Right-breast mammogram, cranio-caudal. 39 y/o patient.
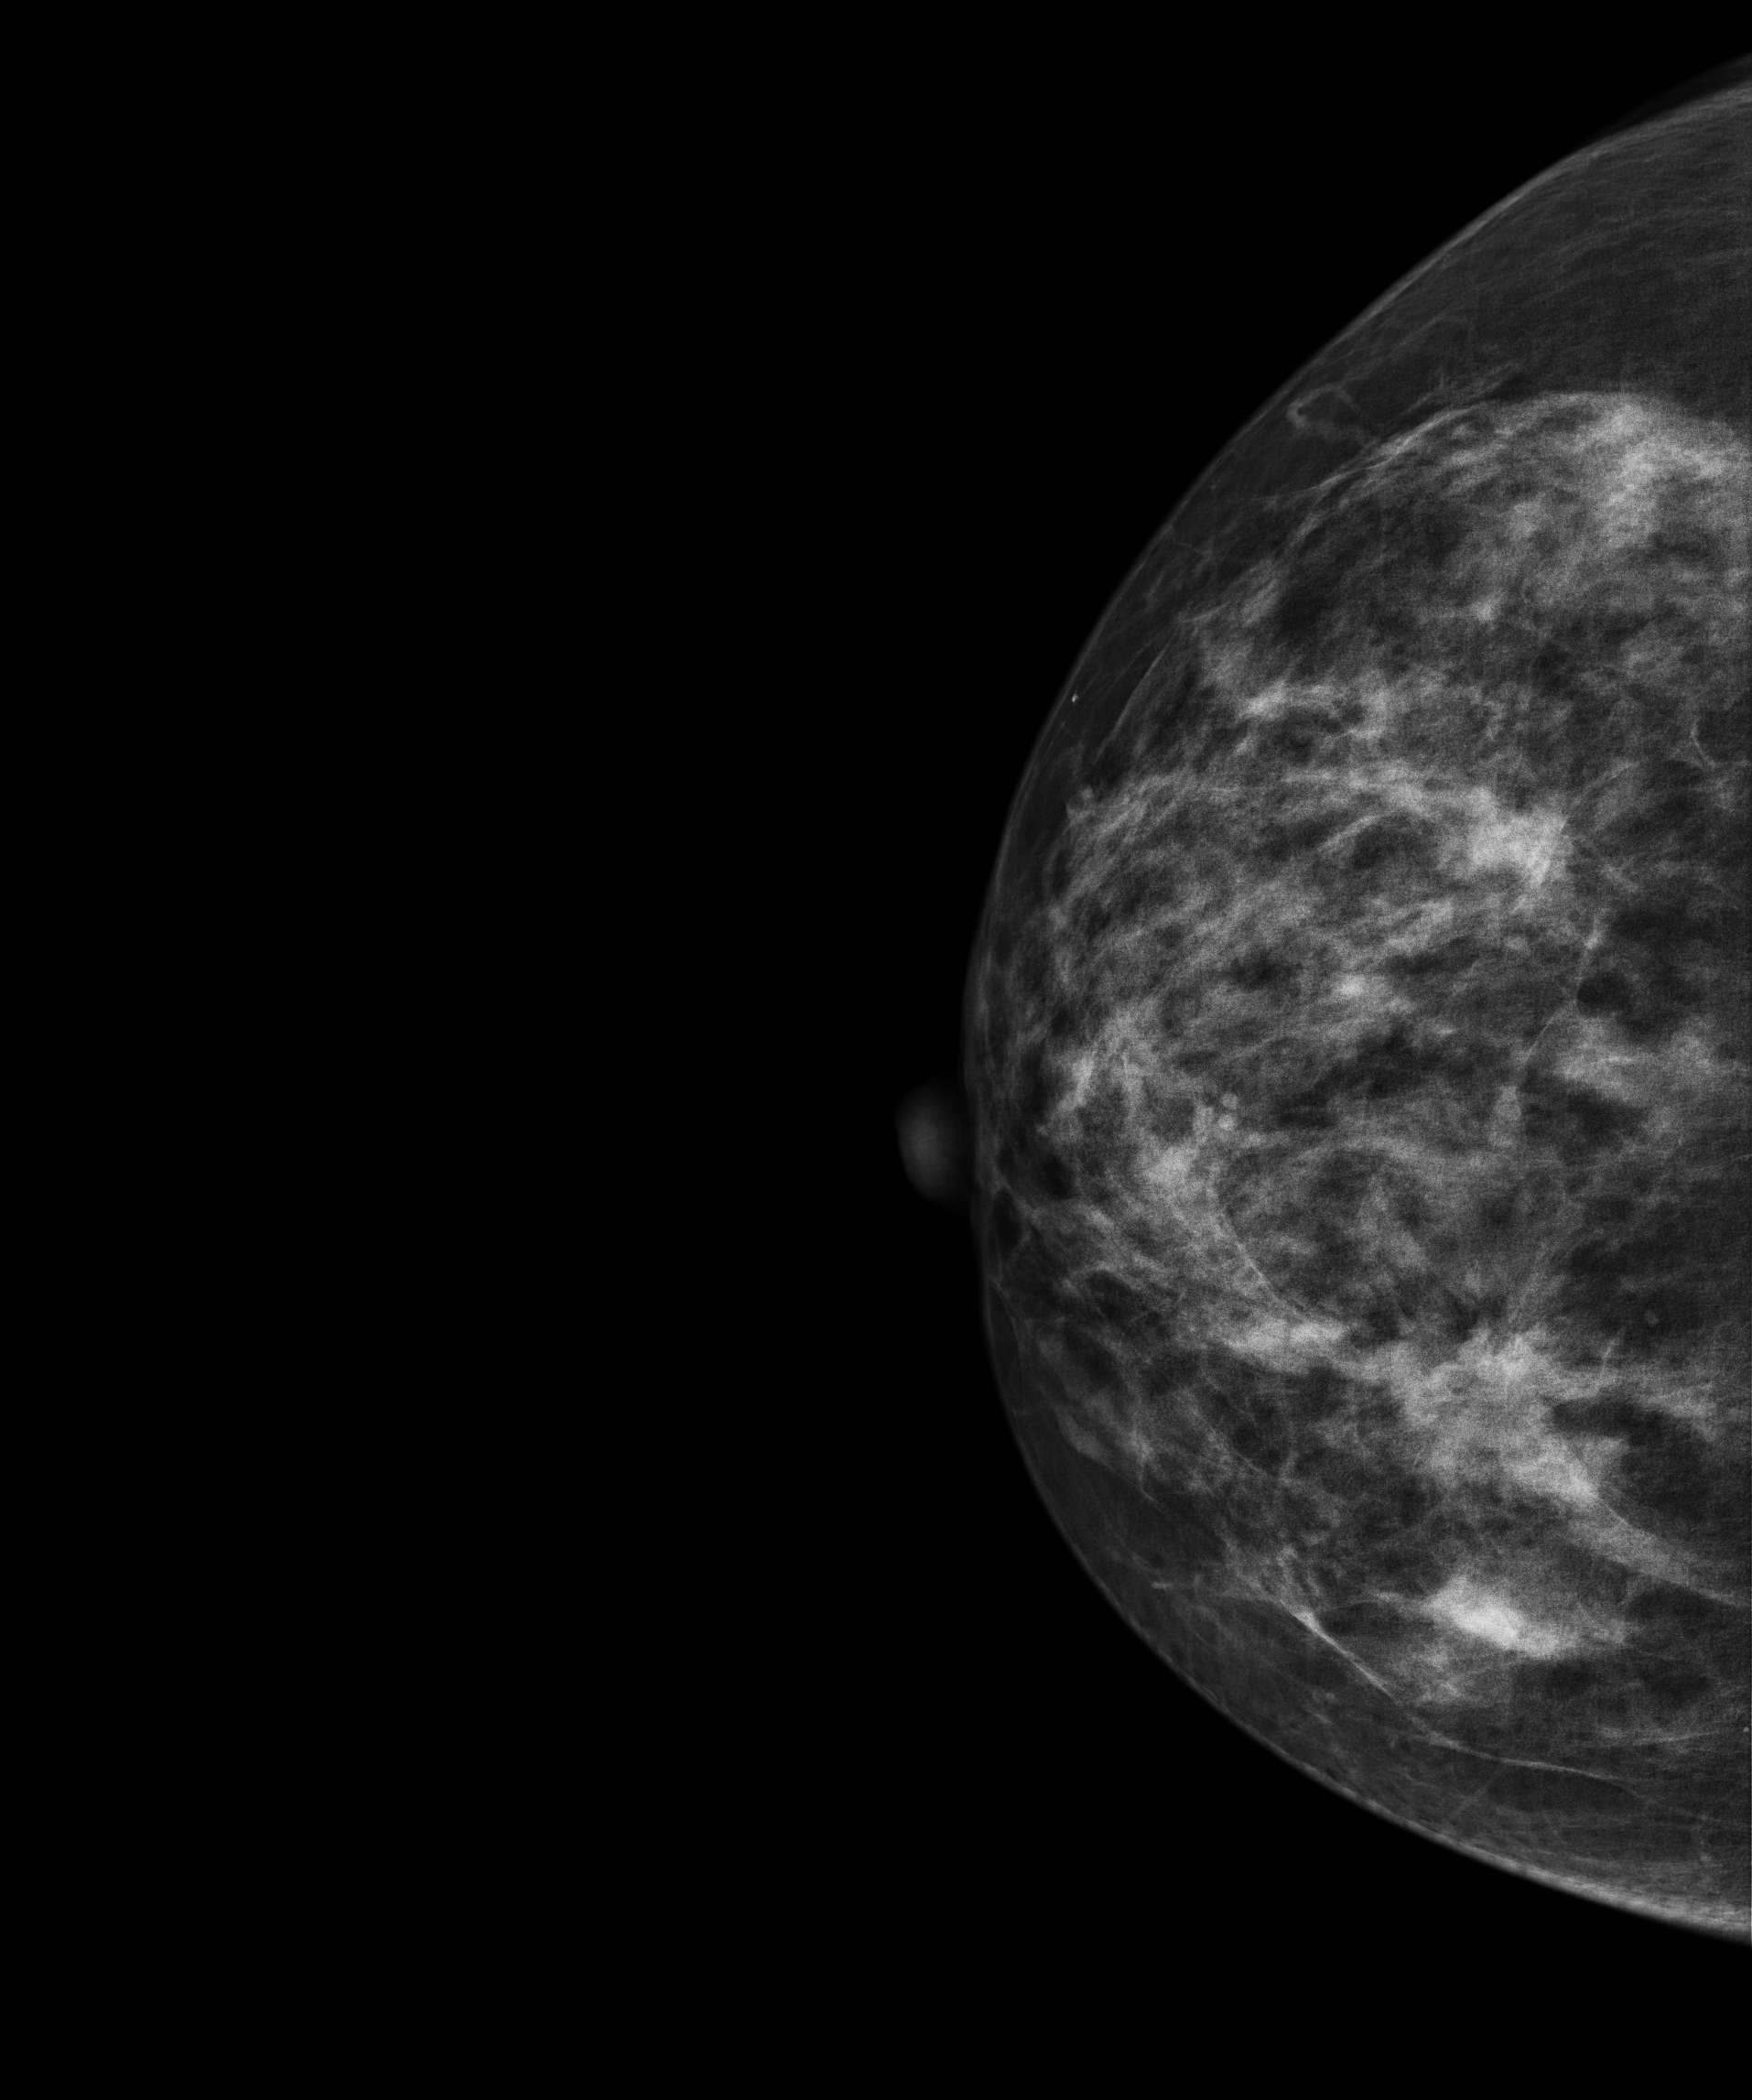
This breast has a mass, histologically confirmed benign.